Digital mammography. Left breast, CC projection. 50 y/o patient.
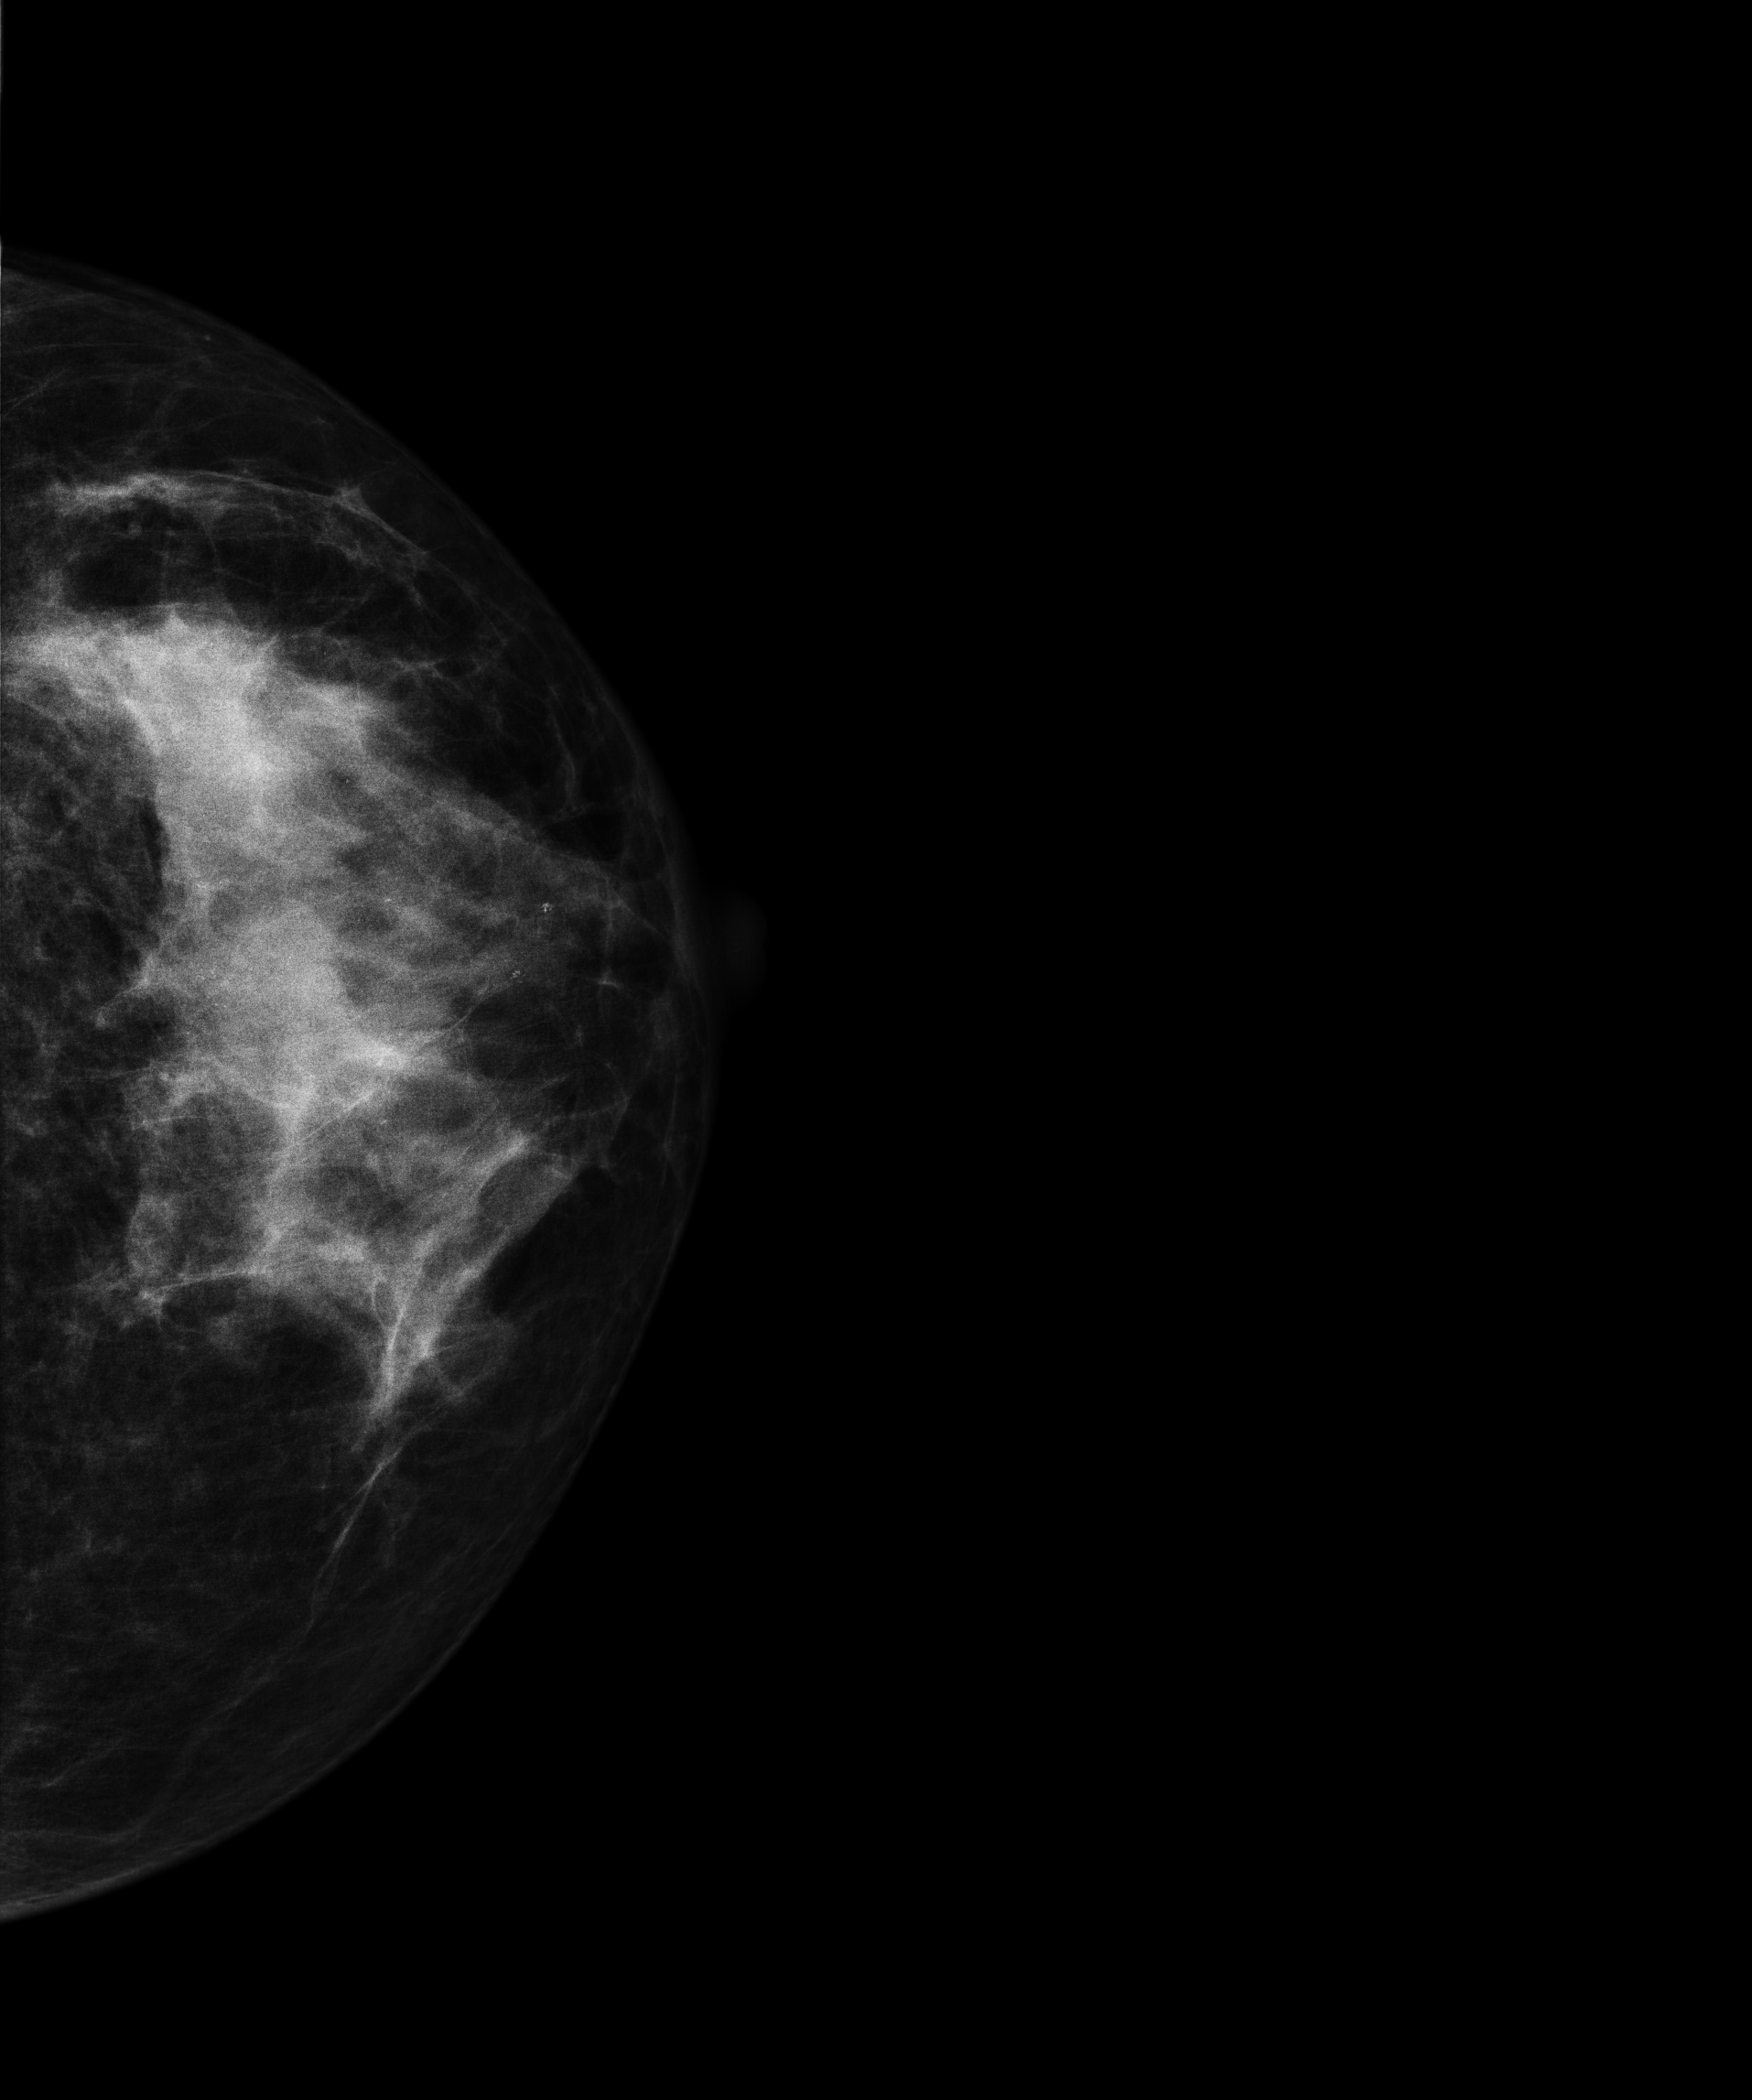
This breast has a mass, biopsy-confirmed malignant. Molecular subtype: HER2-enriched.